Digital mammography. Right breast, CC projection. Patient age 44.
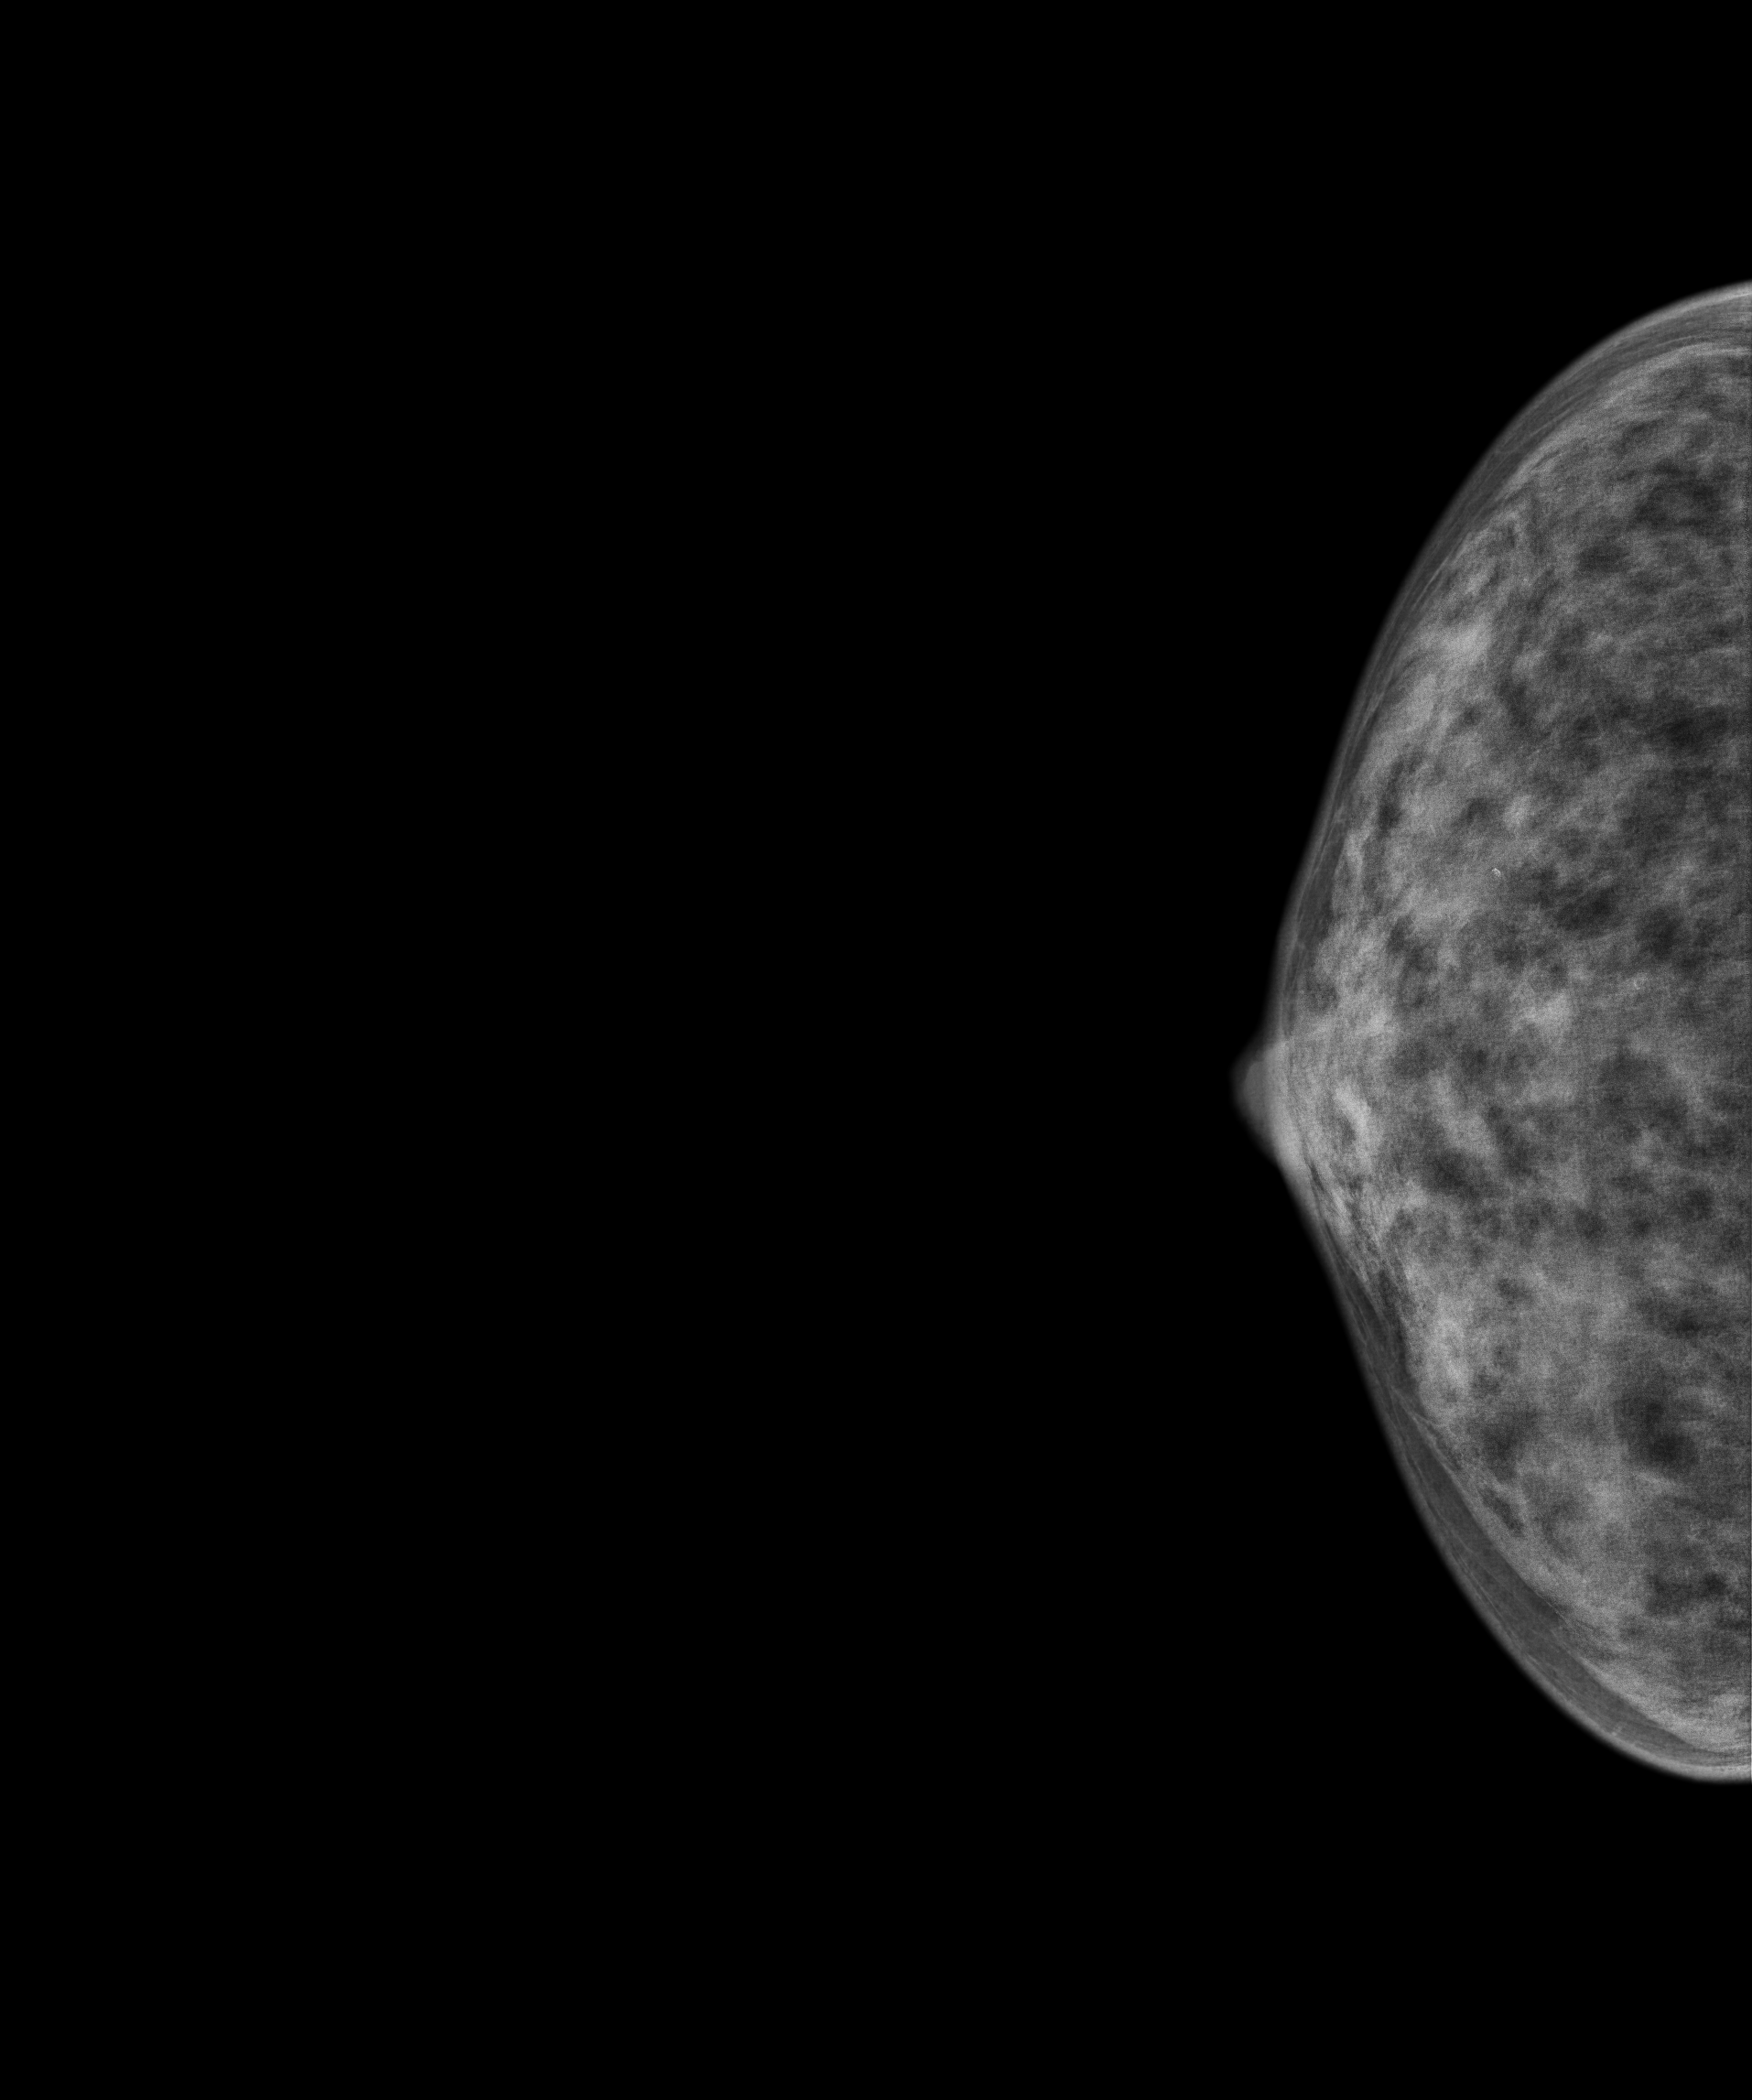
Contralateral breast — no documented abnormality on this side.